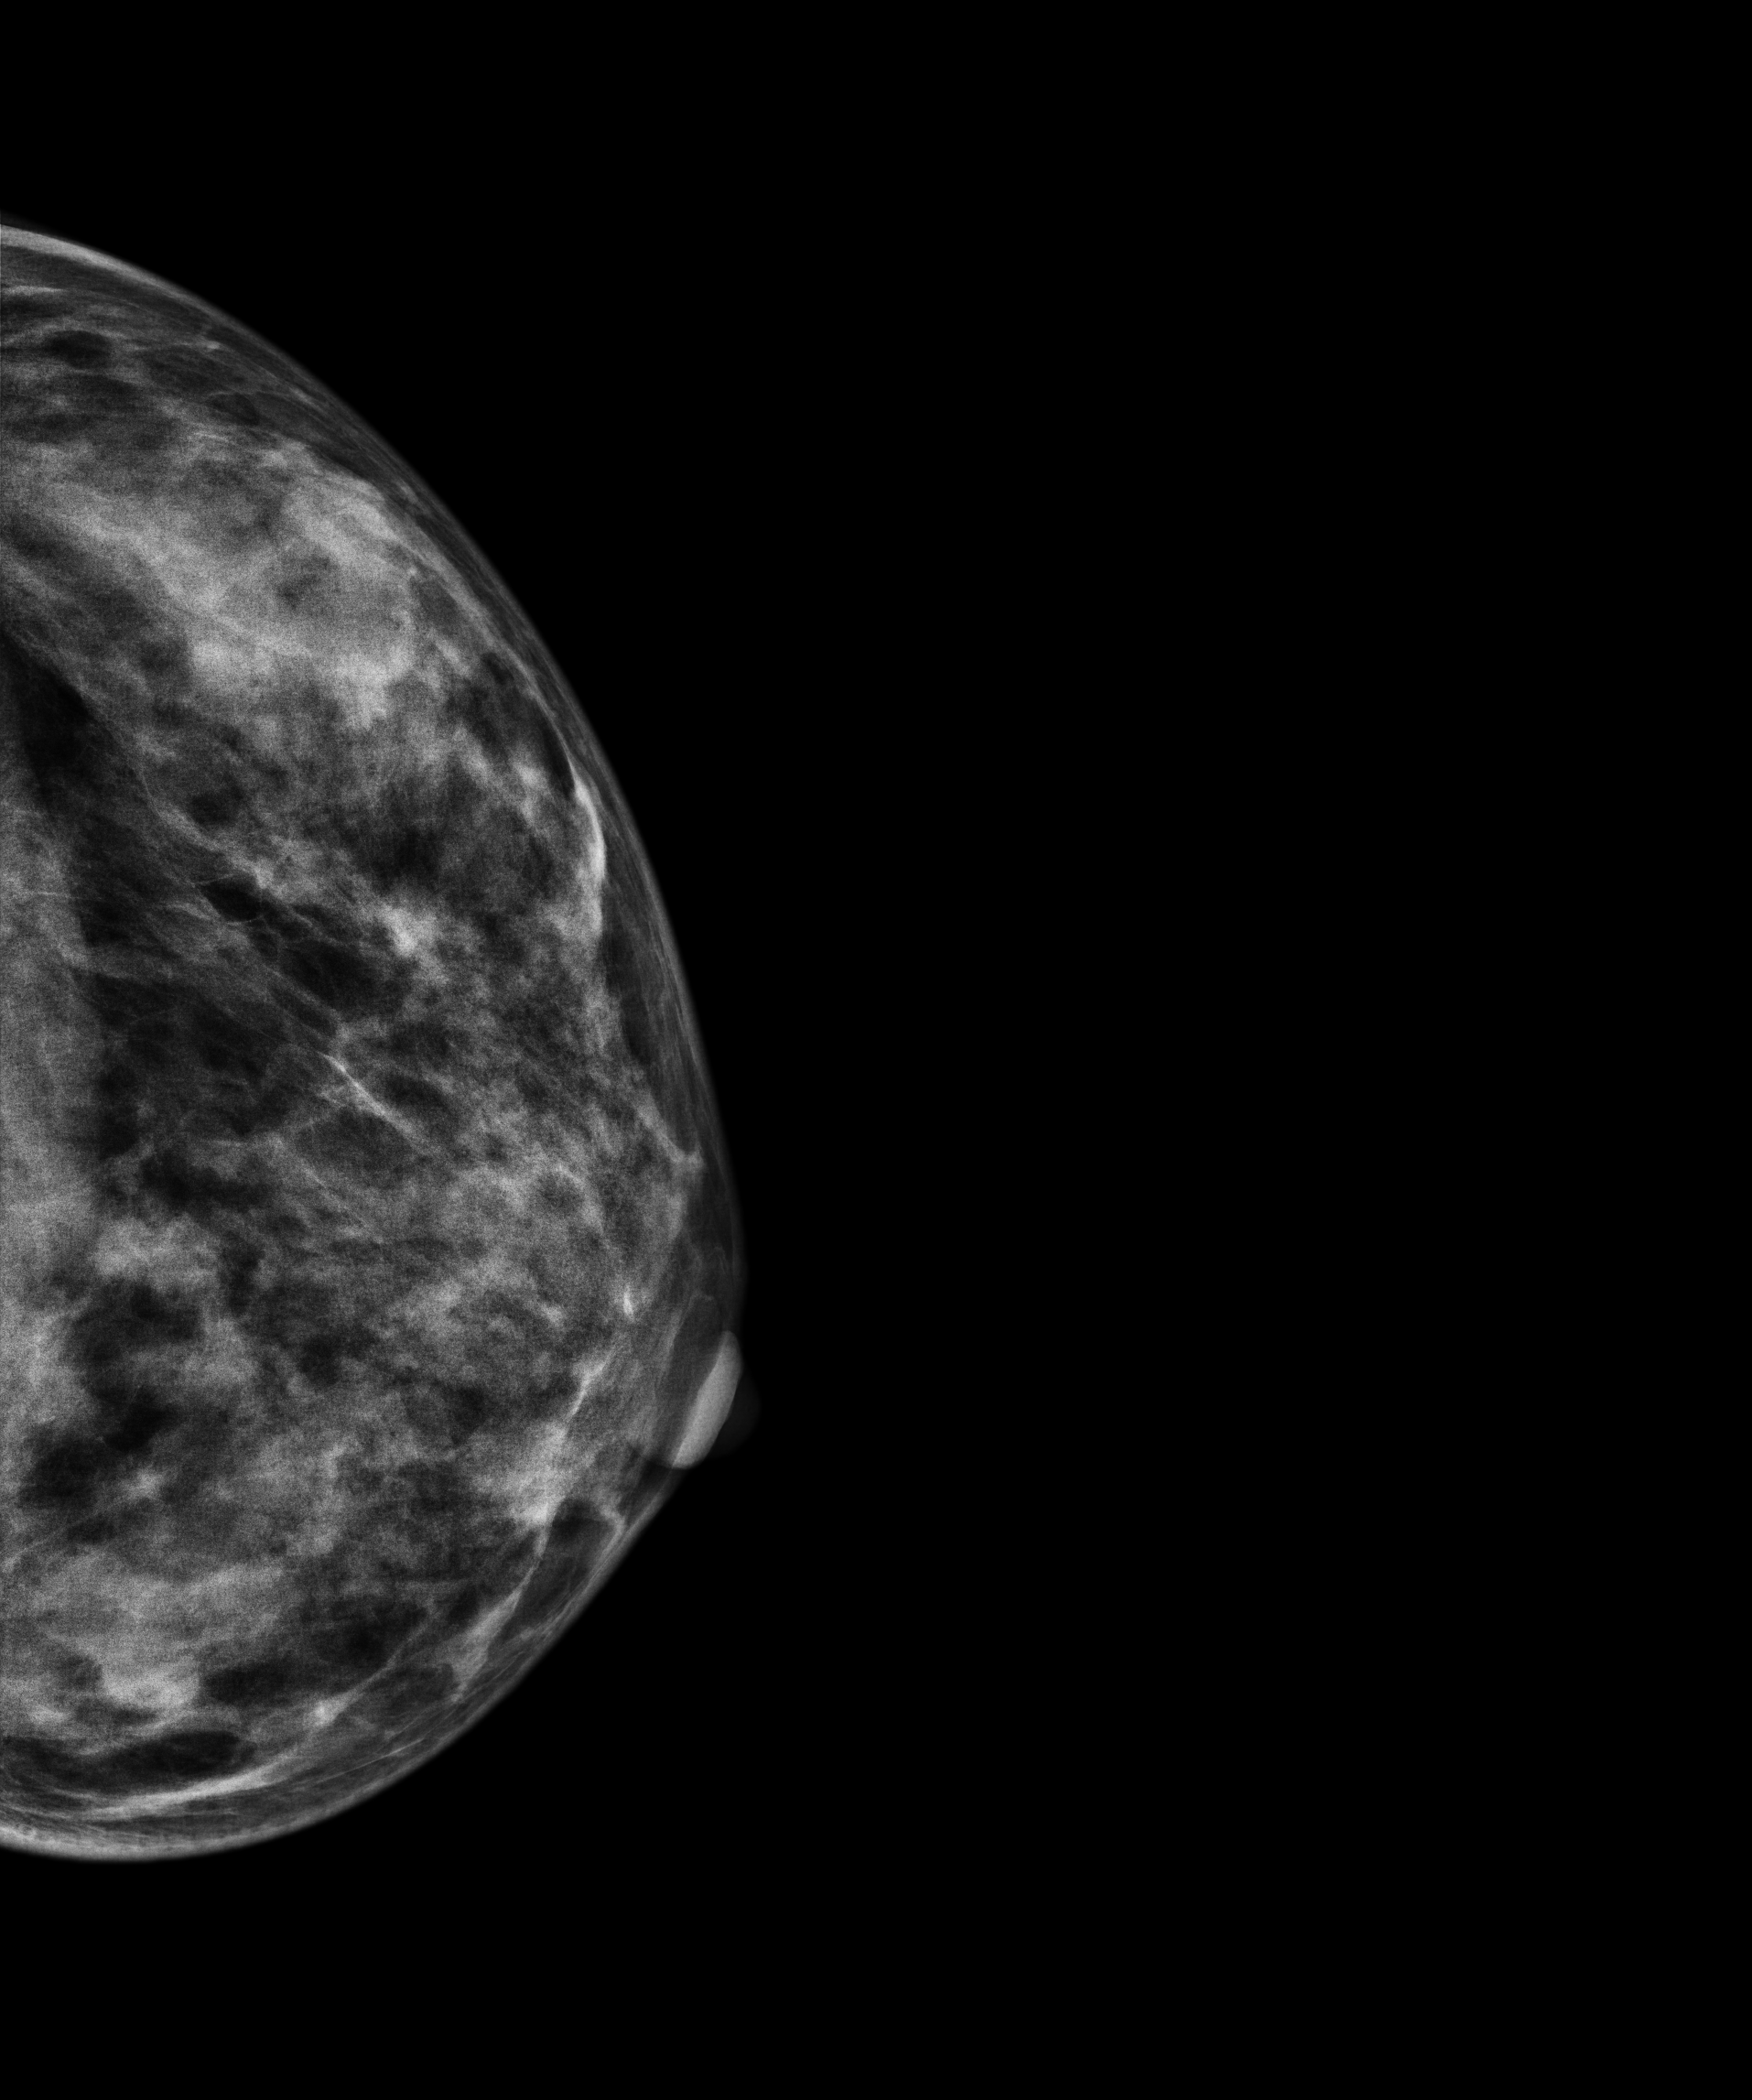
Left-breast mammogram, cranio-caudal. 53-year-old patient.
Contralateral breast — no documented abnormality on this side.